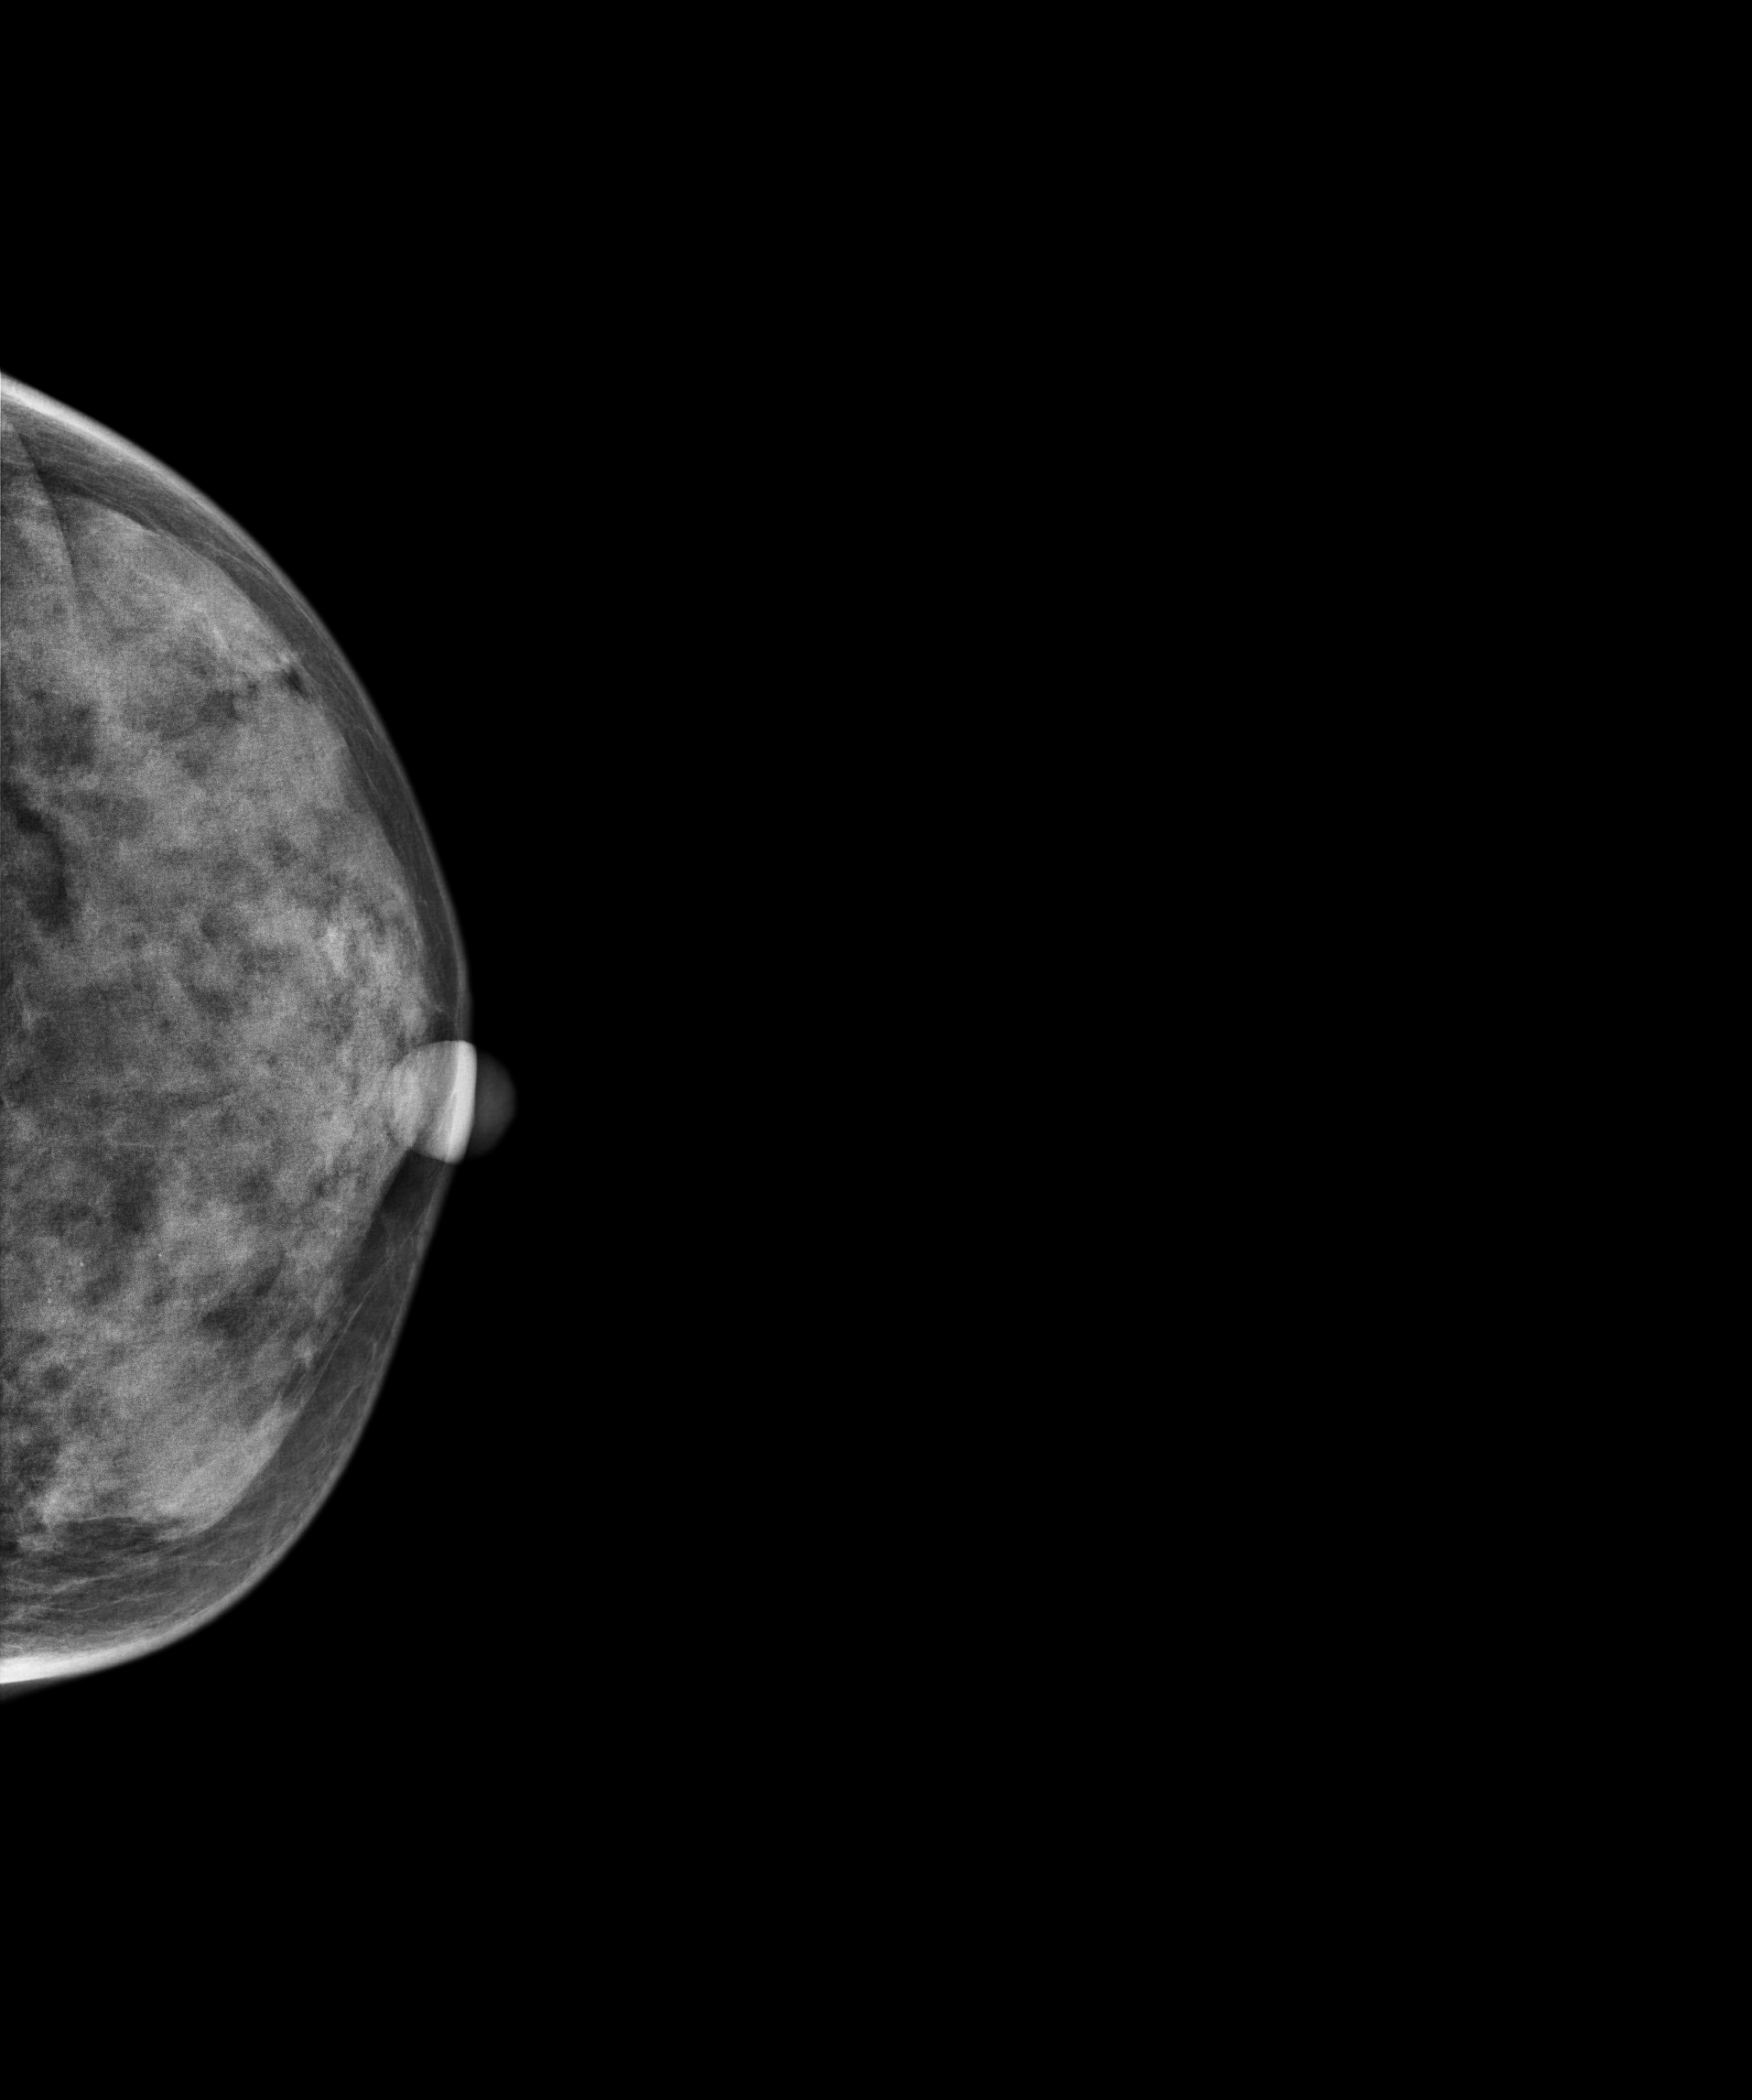
Mammogram — left cranio-caudal. 47-year-old patient.
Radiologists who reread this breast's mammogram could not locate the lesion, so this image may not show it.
This breast has a mass and calcifications, histologically confirmed malignant. Molecular subtype: luminal A.